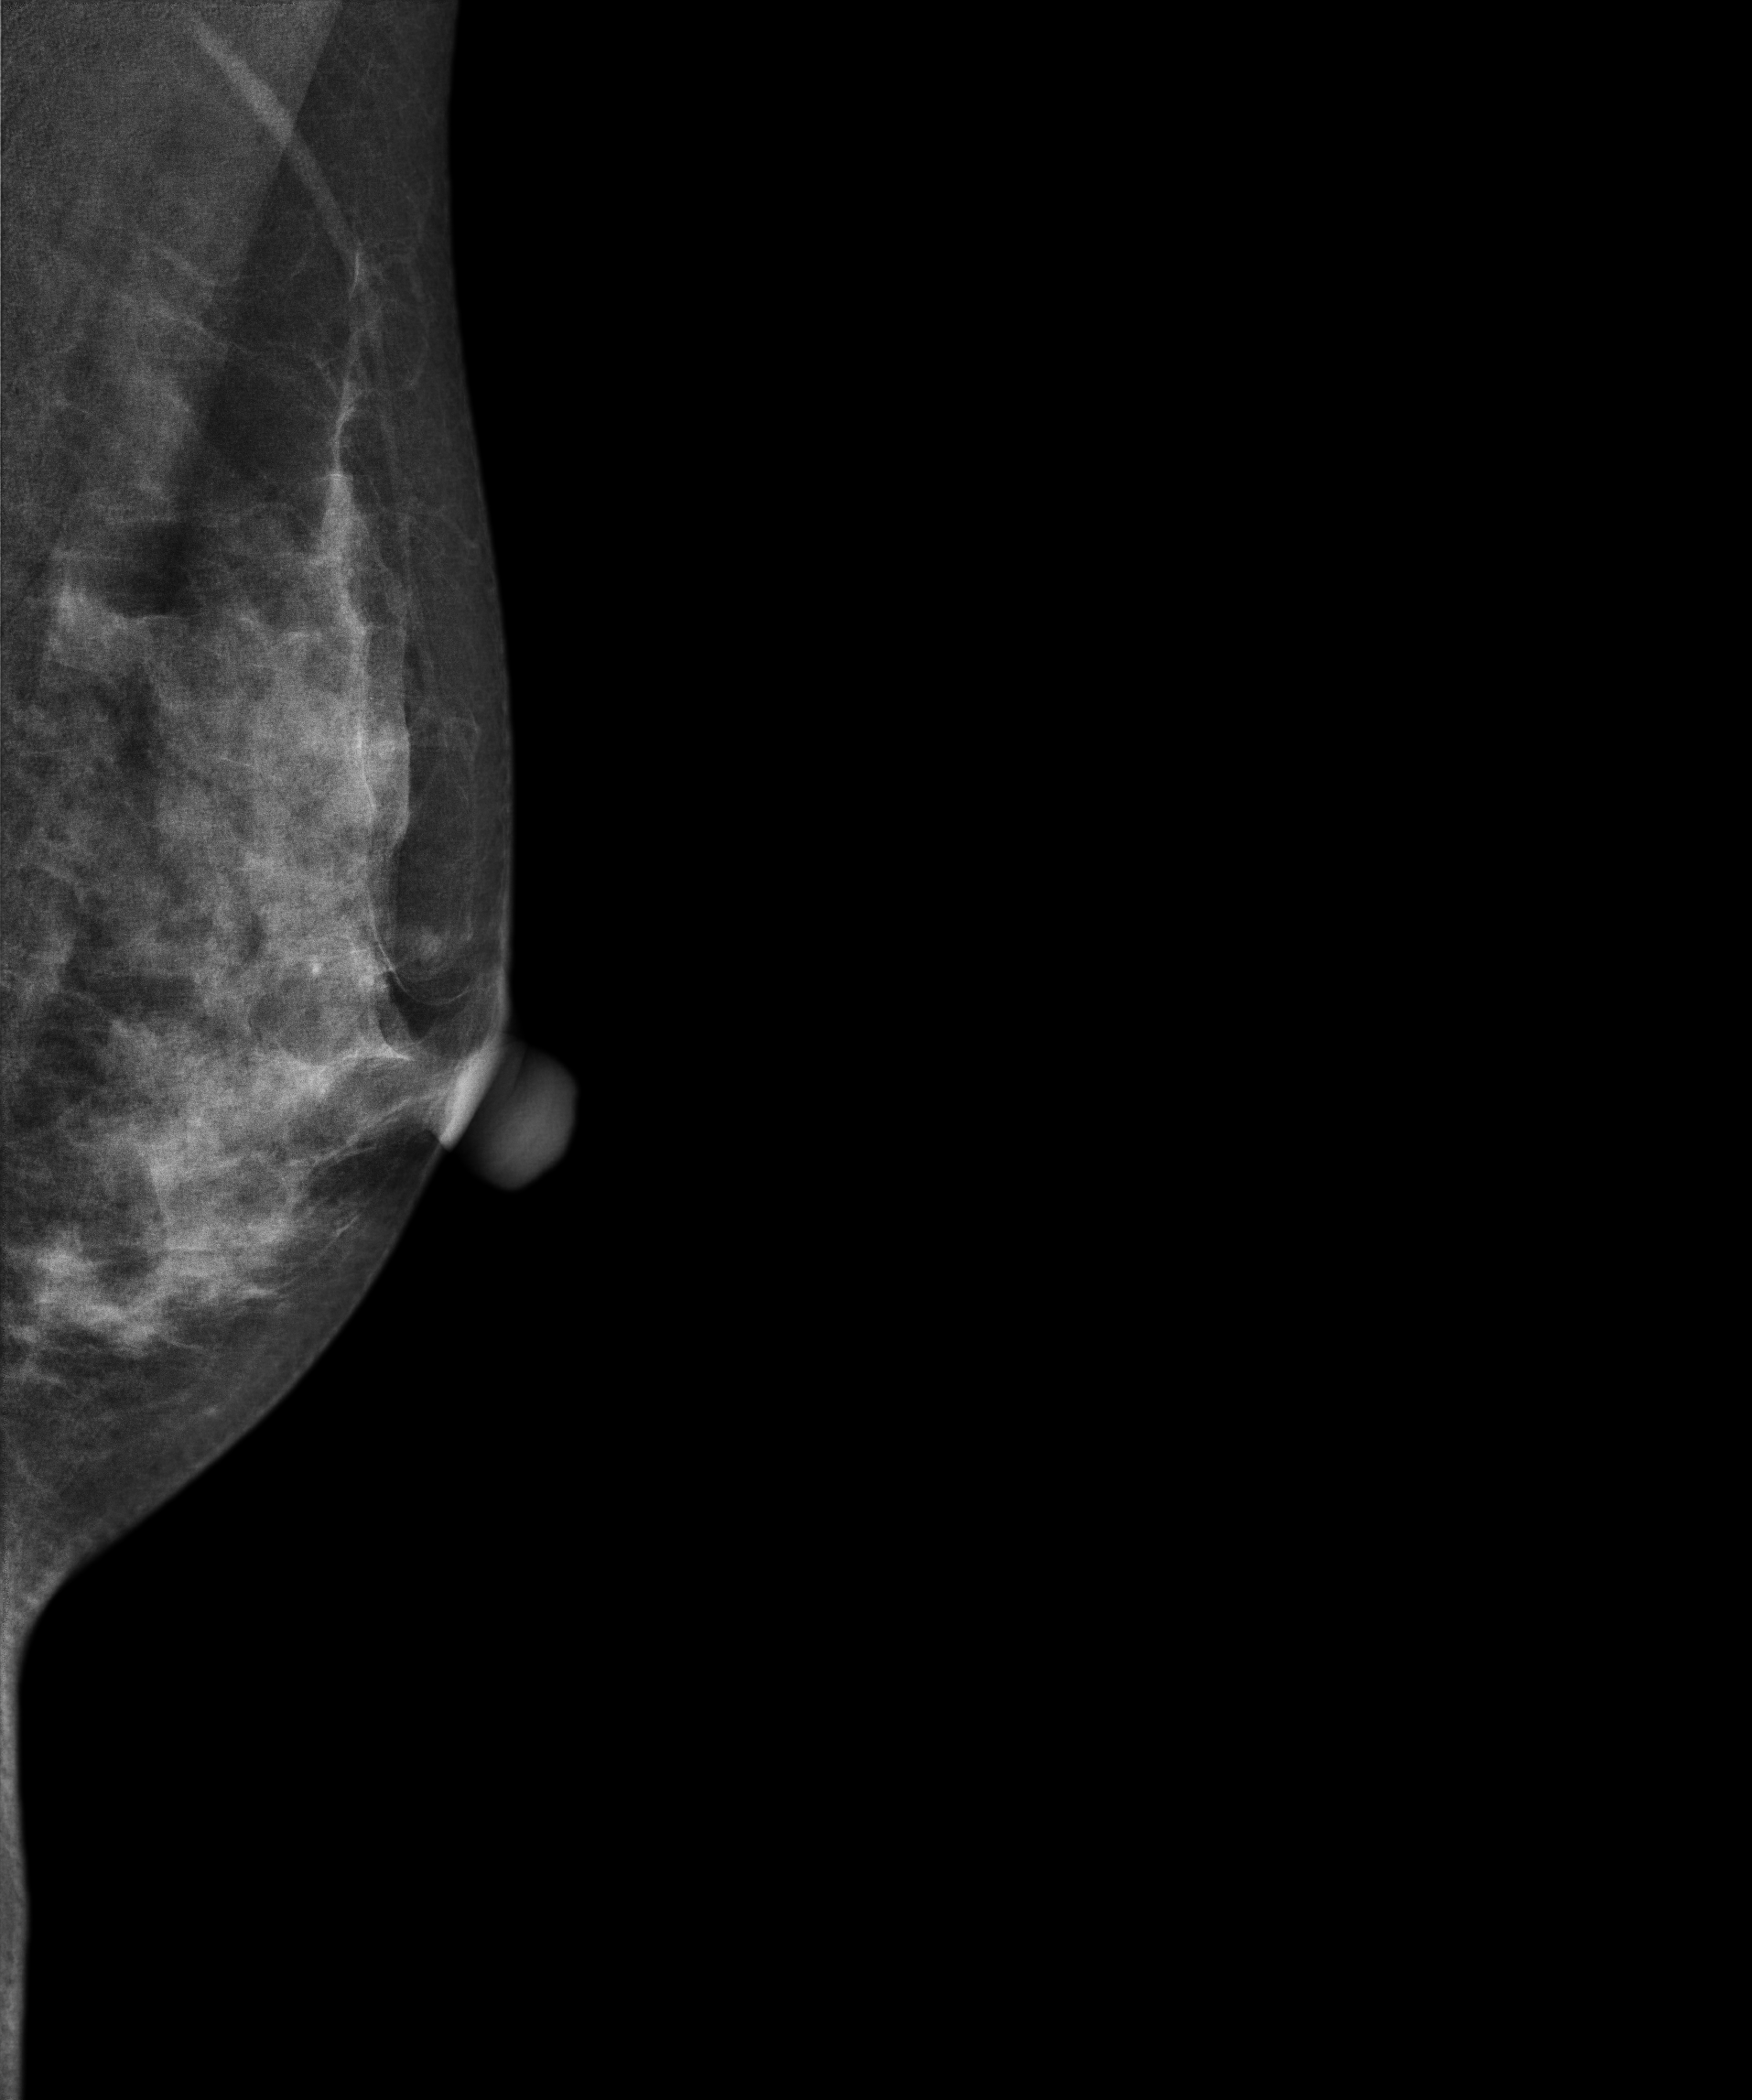
Left-breast mammogram, medio-lateral oblique. 48-year-old patient.
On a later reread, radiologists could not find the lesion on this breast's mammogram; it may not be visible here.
This breast has a mass, histologically confirmed benign.